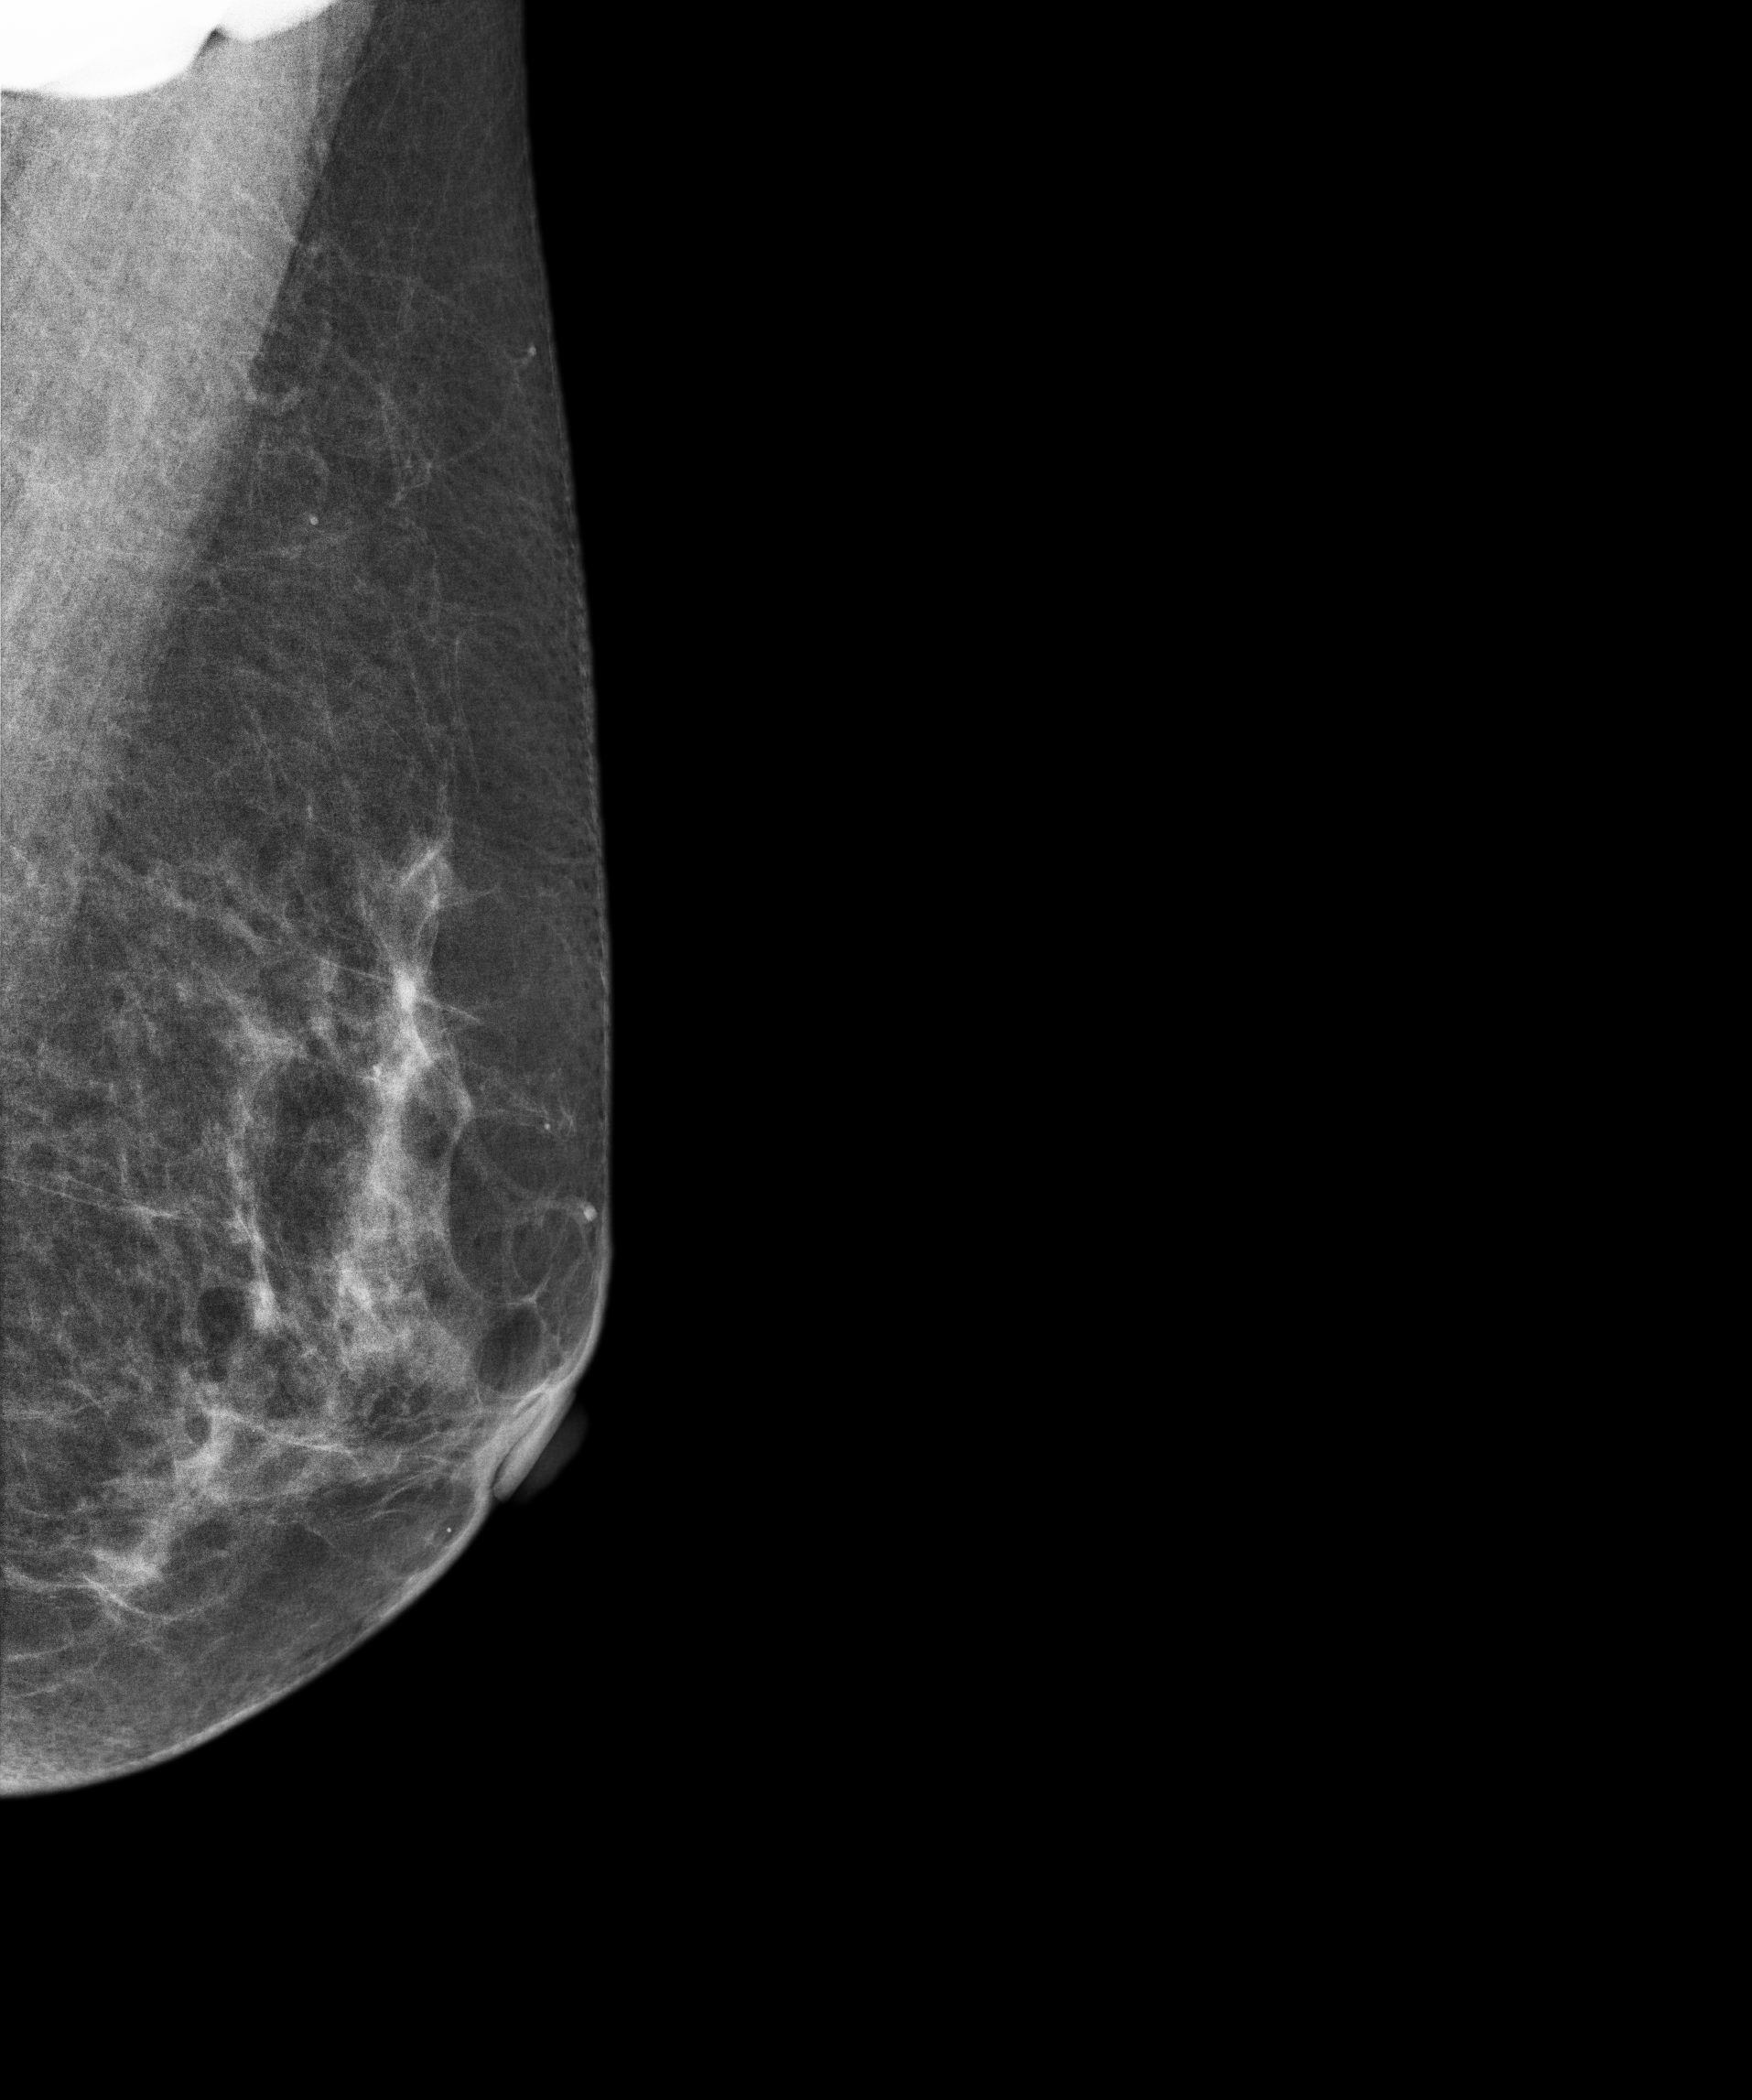
Digital mammography. Left breast, MLO projection. 59-year-old patient.
Contralateral breast — no documented abnormality on this side.